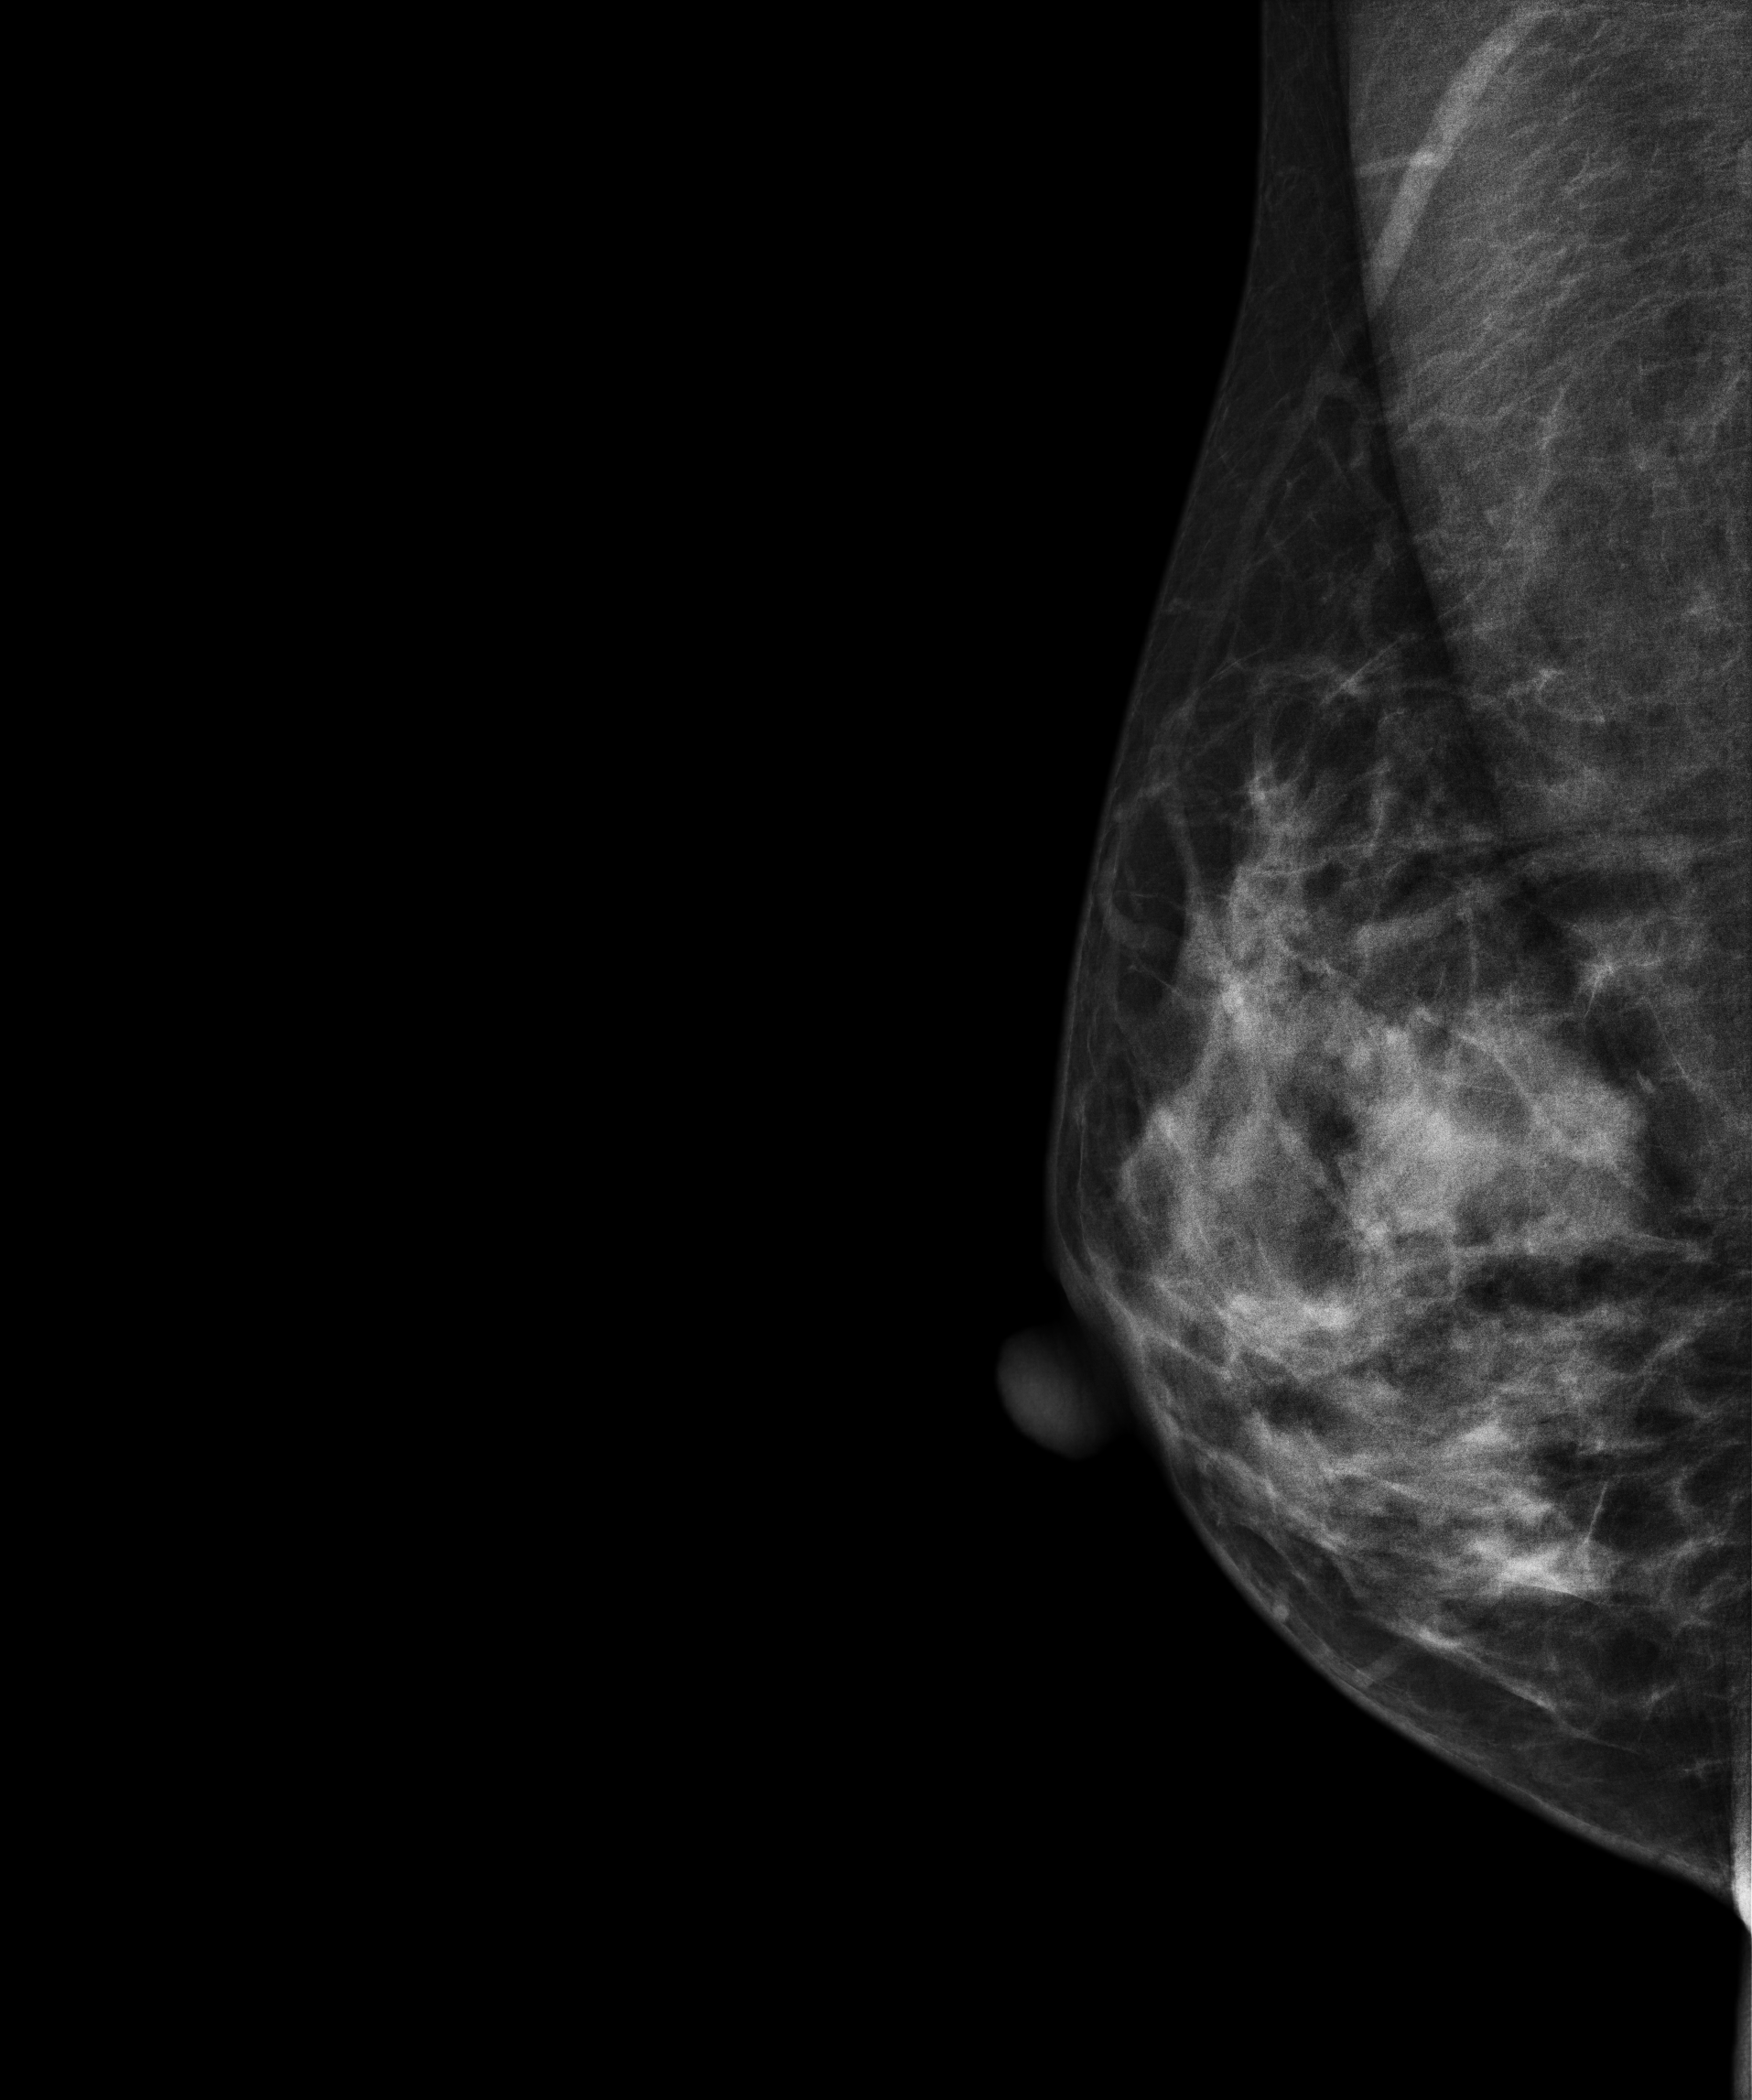
Digital mammography. Right breast, MLO projection. 40 y/o patient.
This breast has a mass, biopsy-proven benign.